Mammogram — right CC. 48 y/o patient.
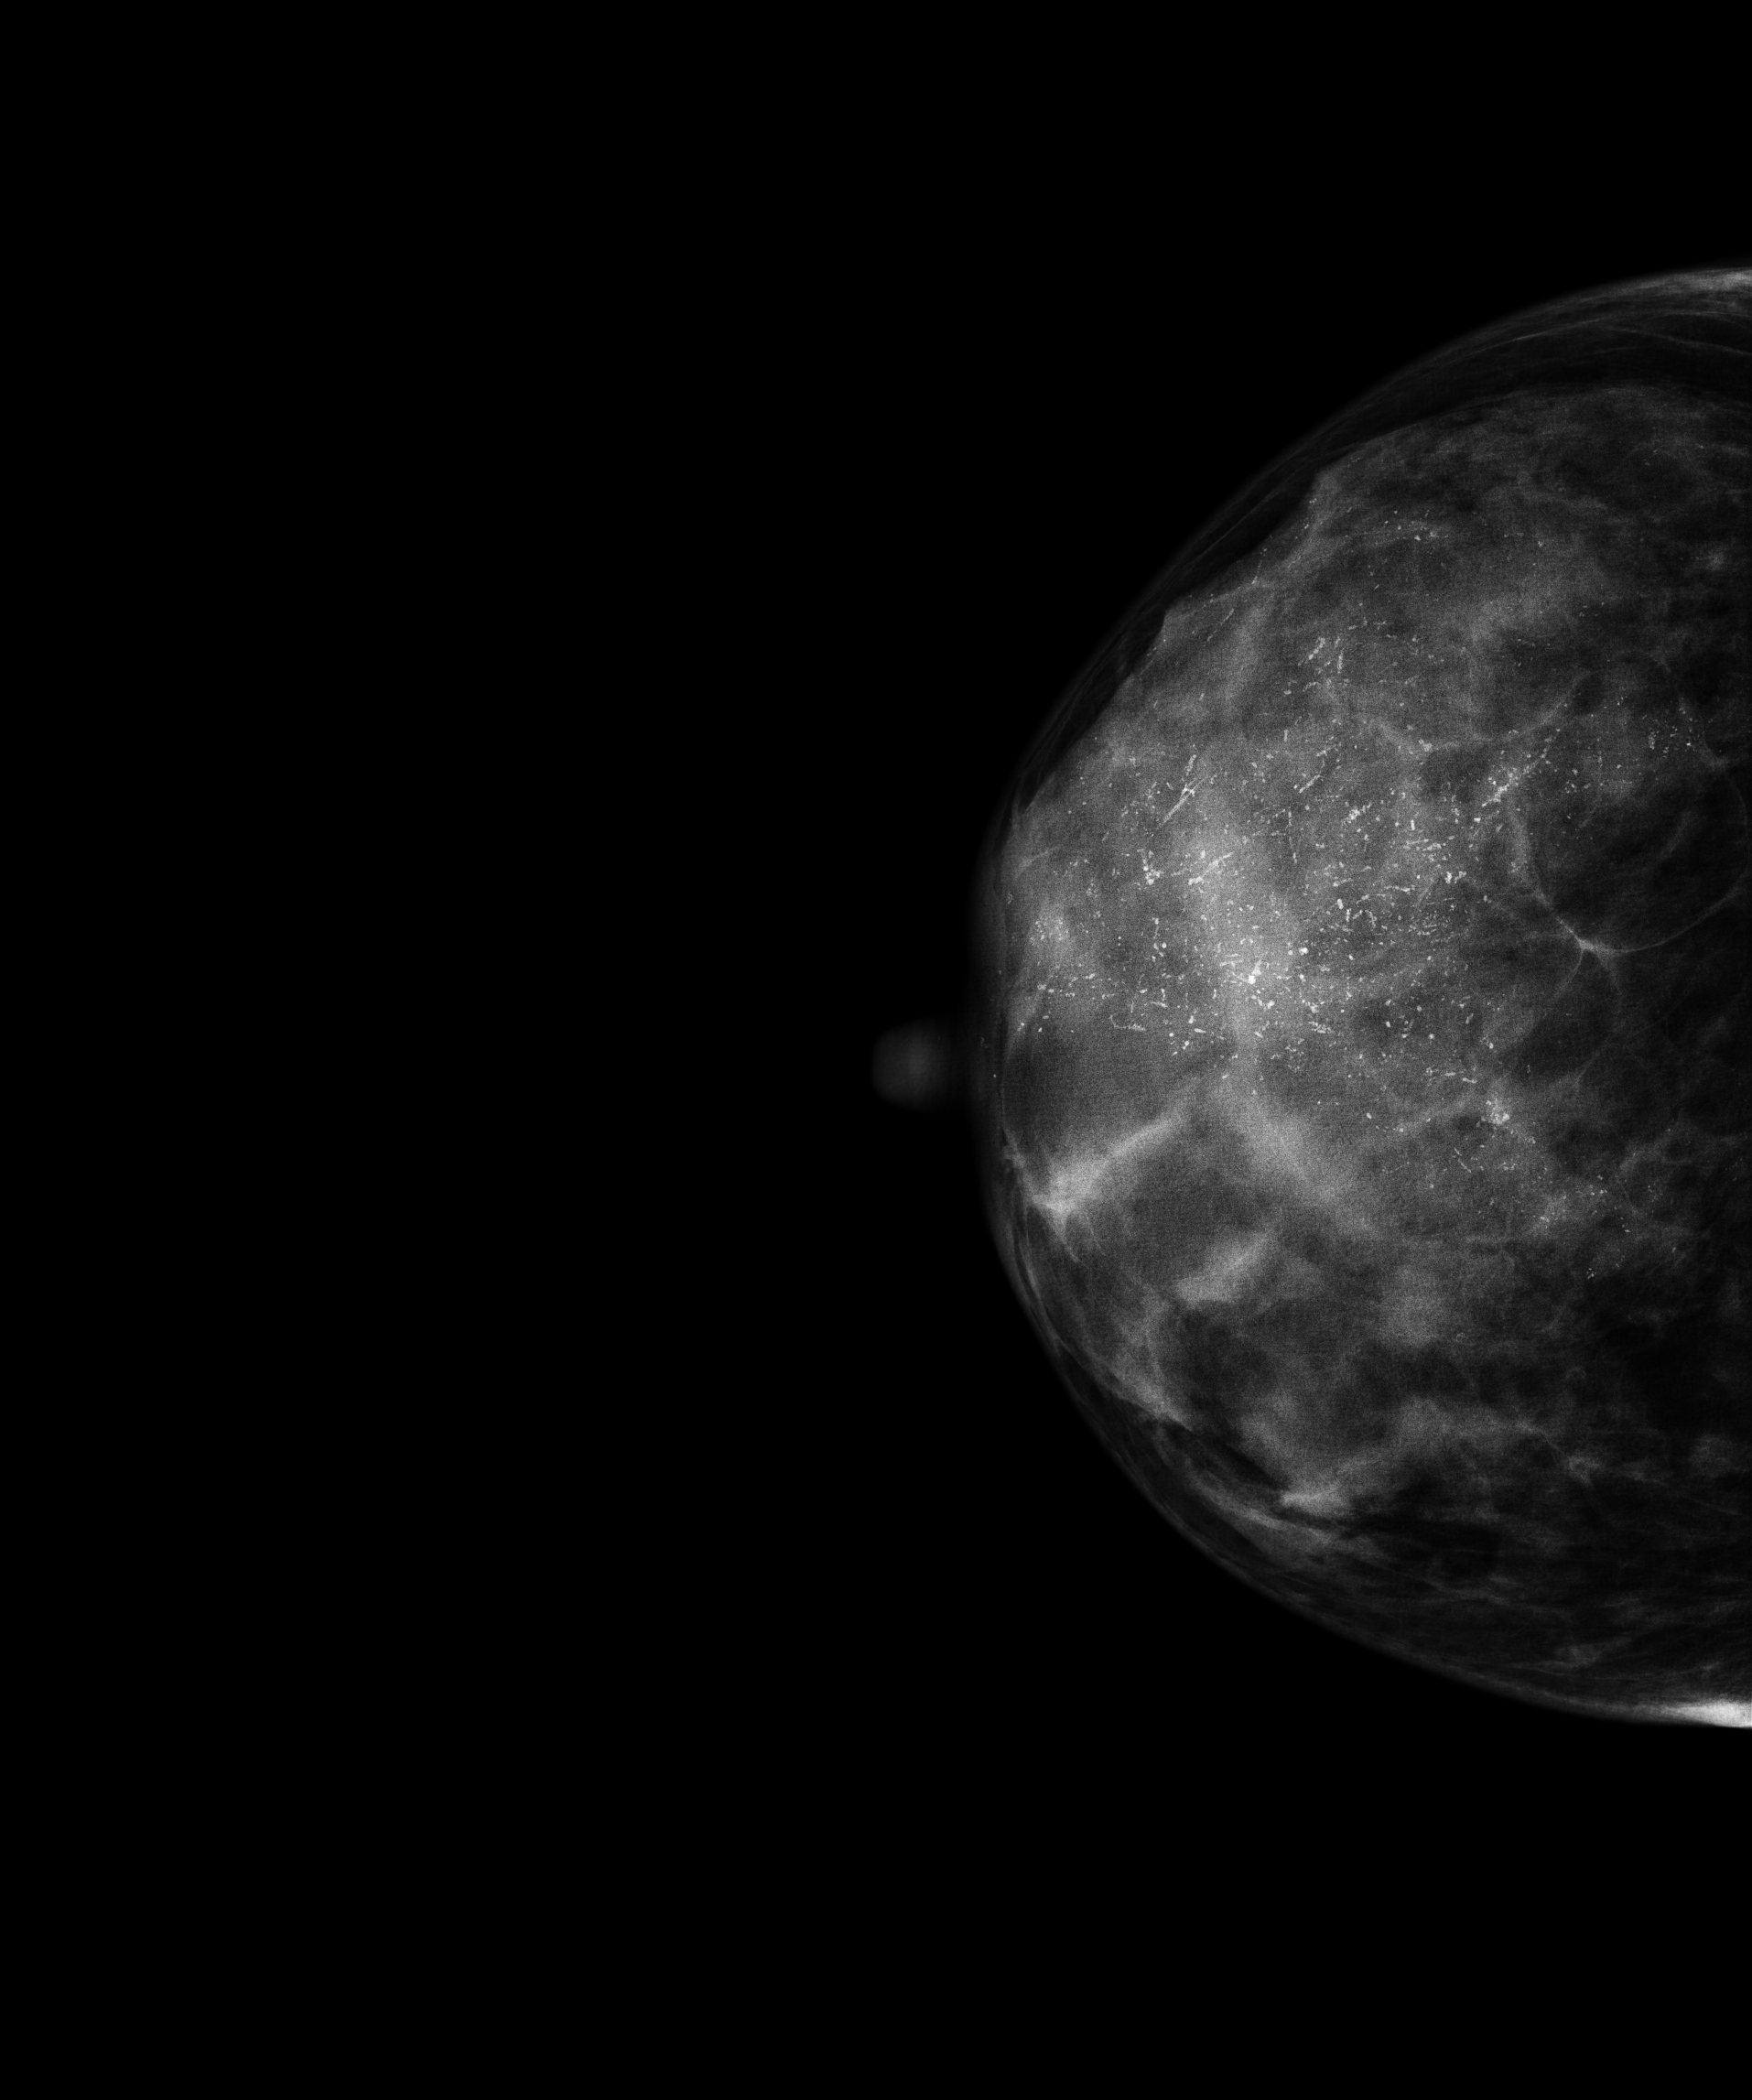
This breast has calcifications, biopsy-confirmed malignant. Molecular subtype: HER2-enriched.